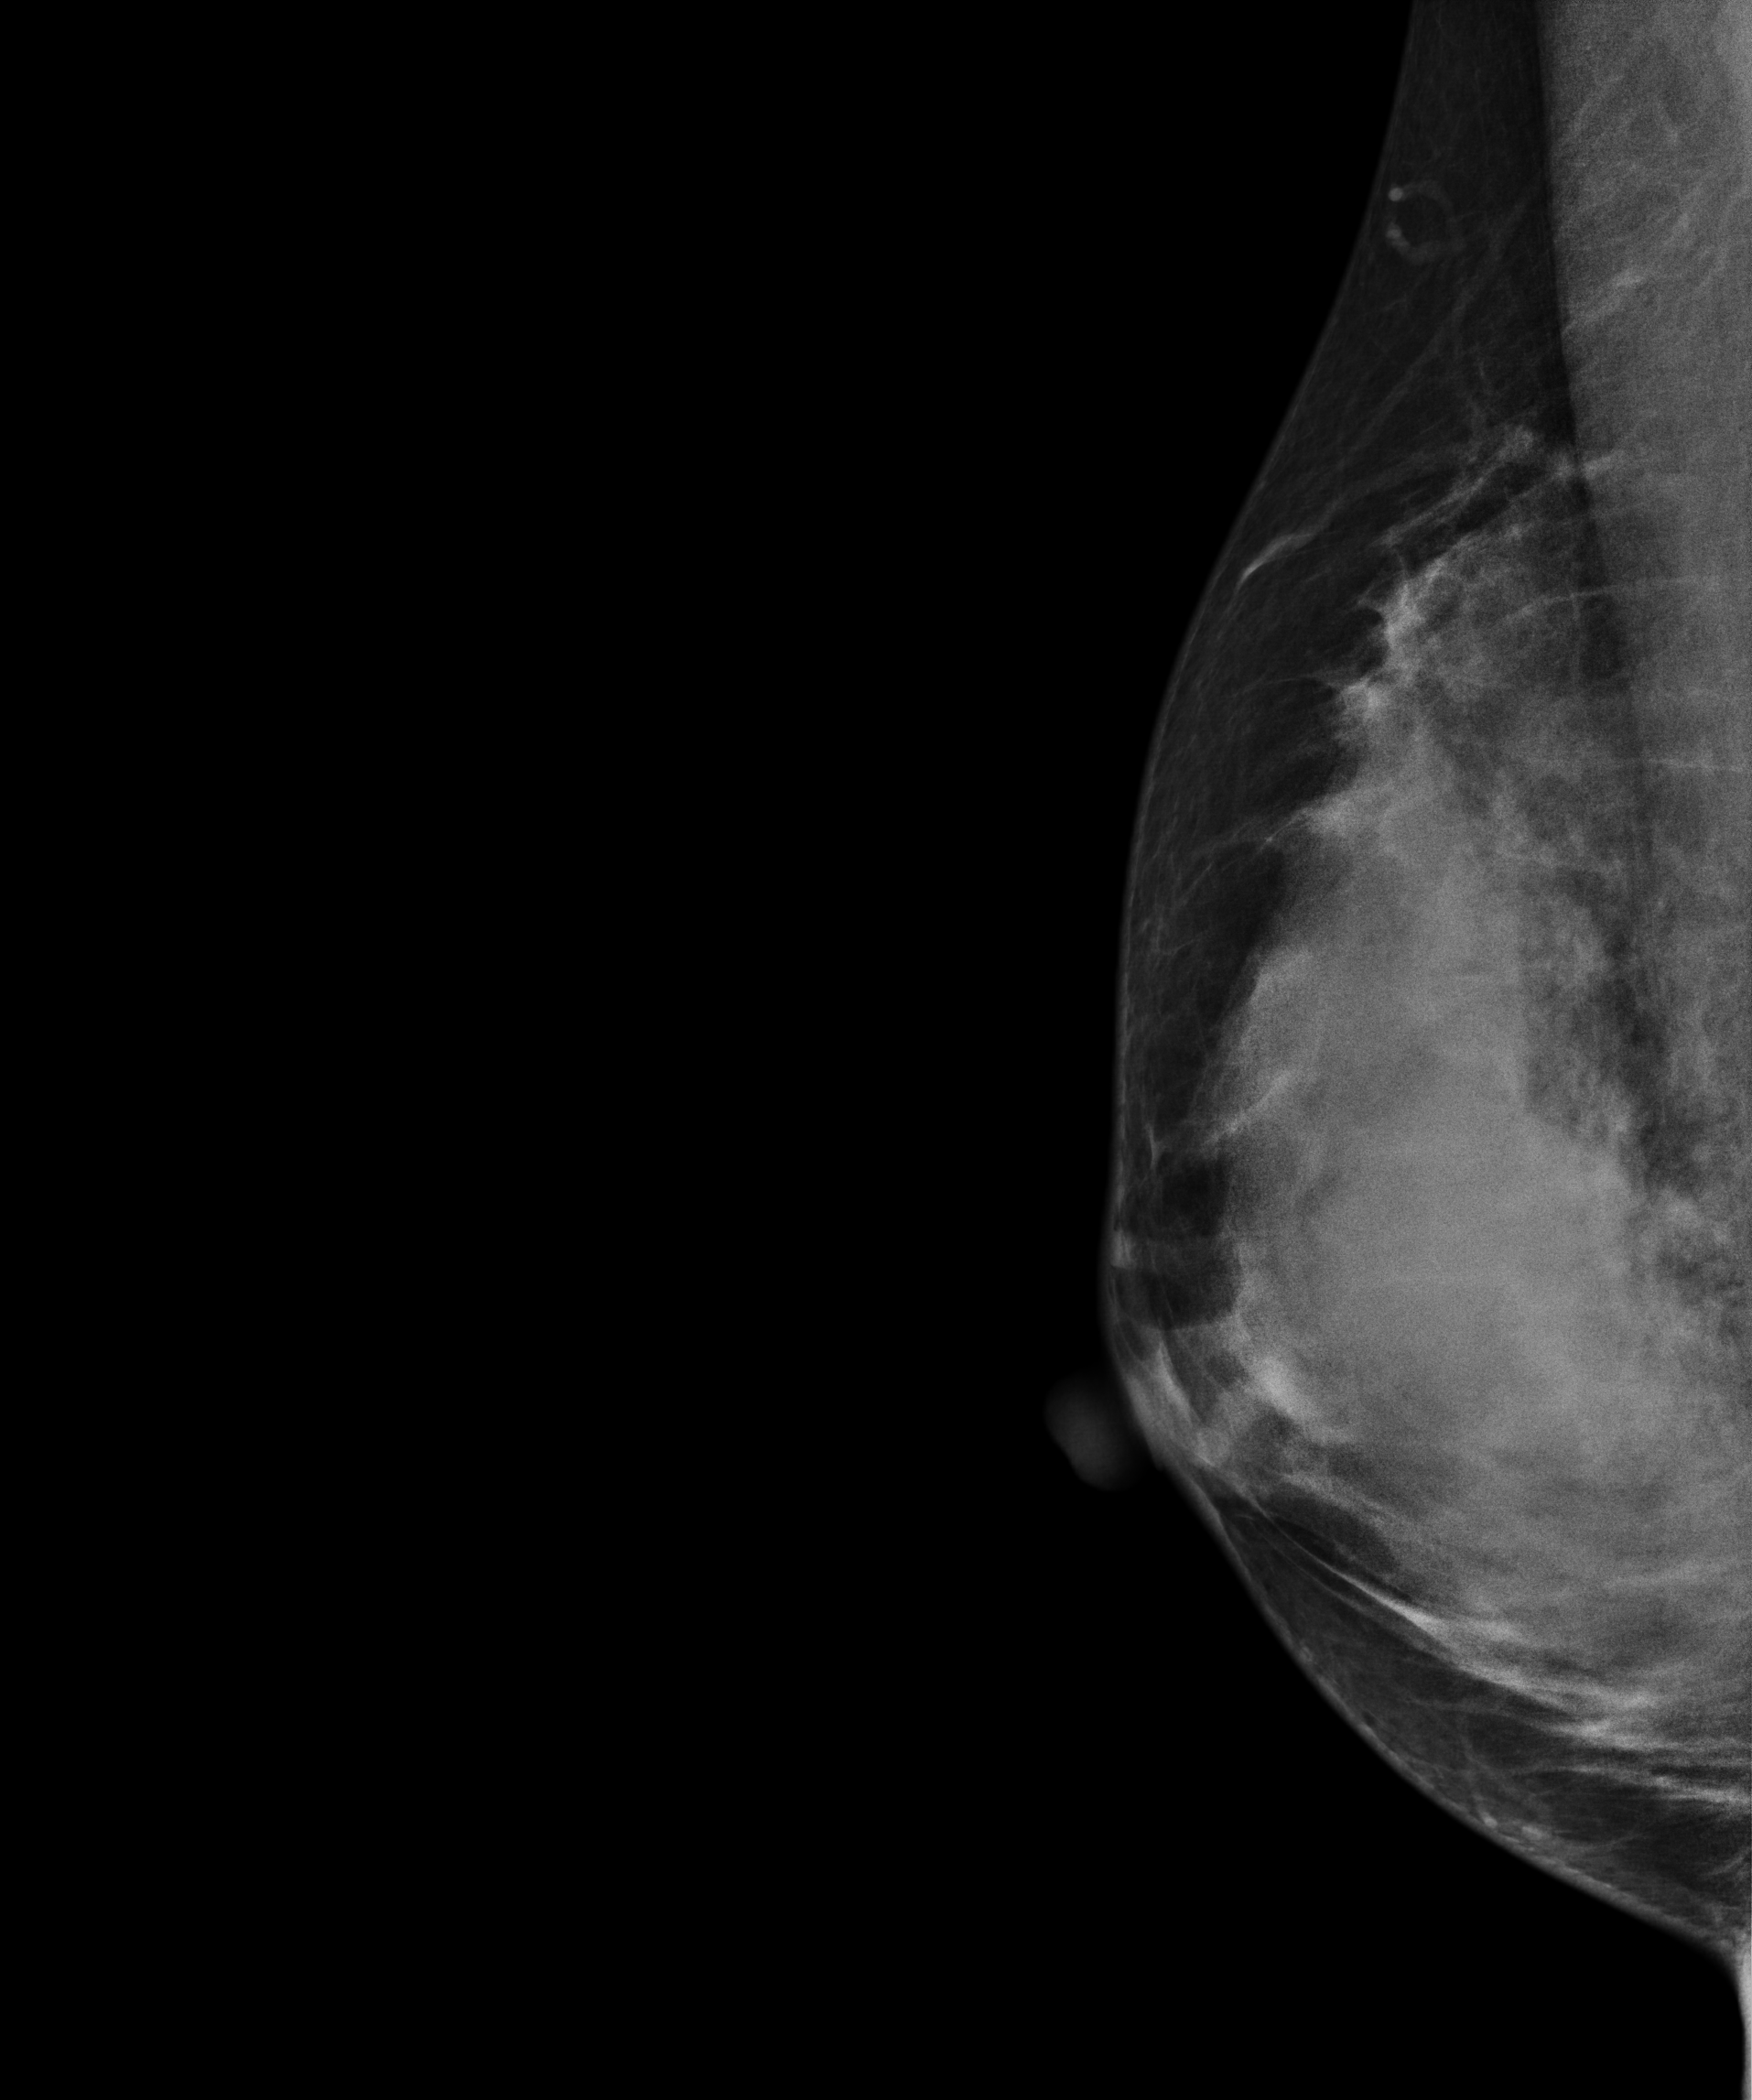
Mammogram, right breast, MLO view. 30 y/o patient.
This breast has a mass, pathology-confirmed malignant. Molecular subtype: triple-negative.